Mammogram, right breast, medio-lateral oblique view. 59-year-old patient.
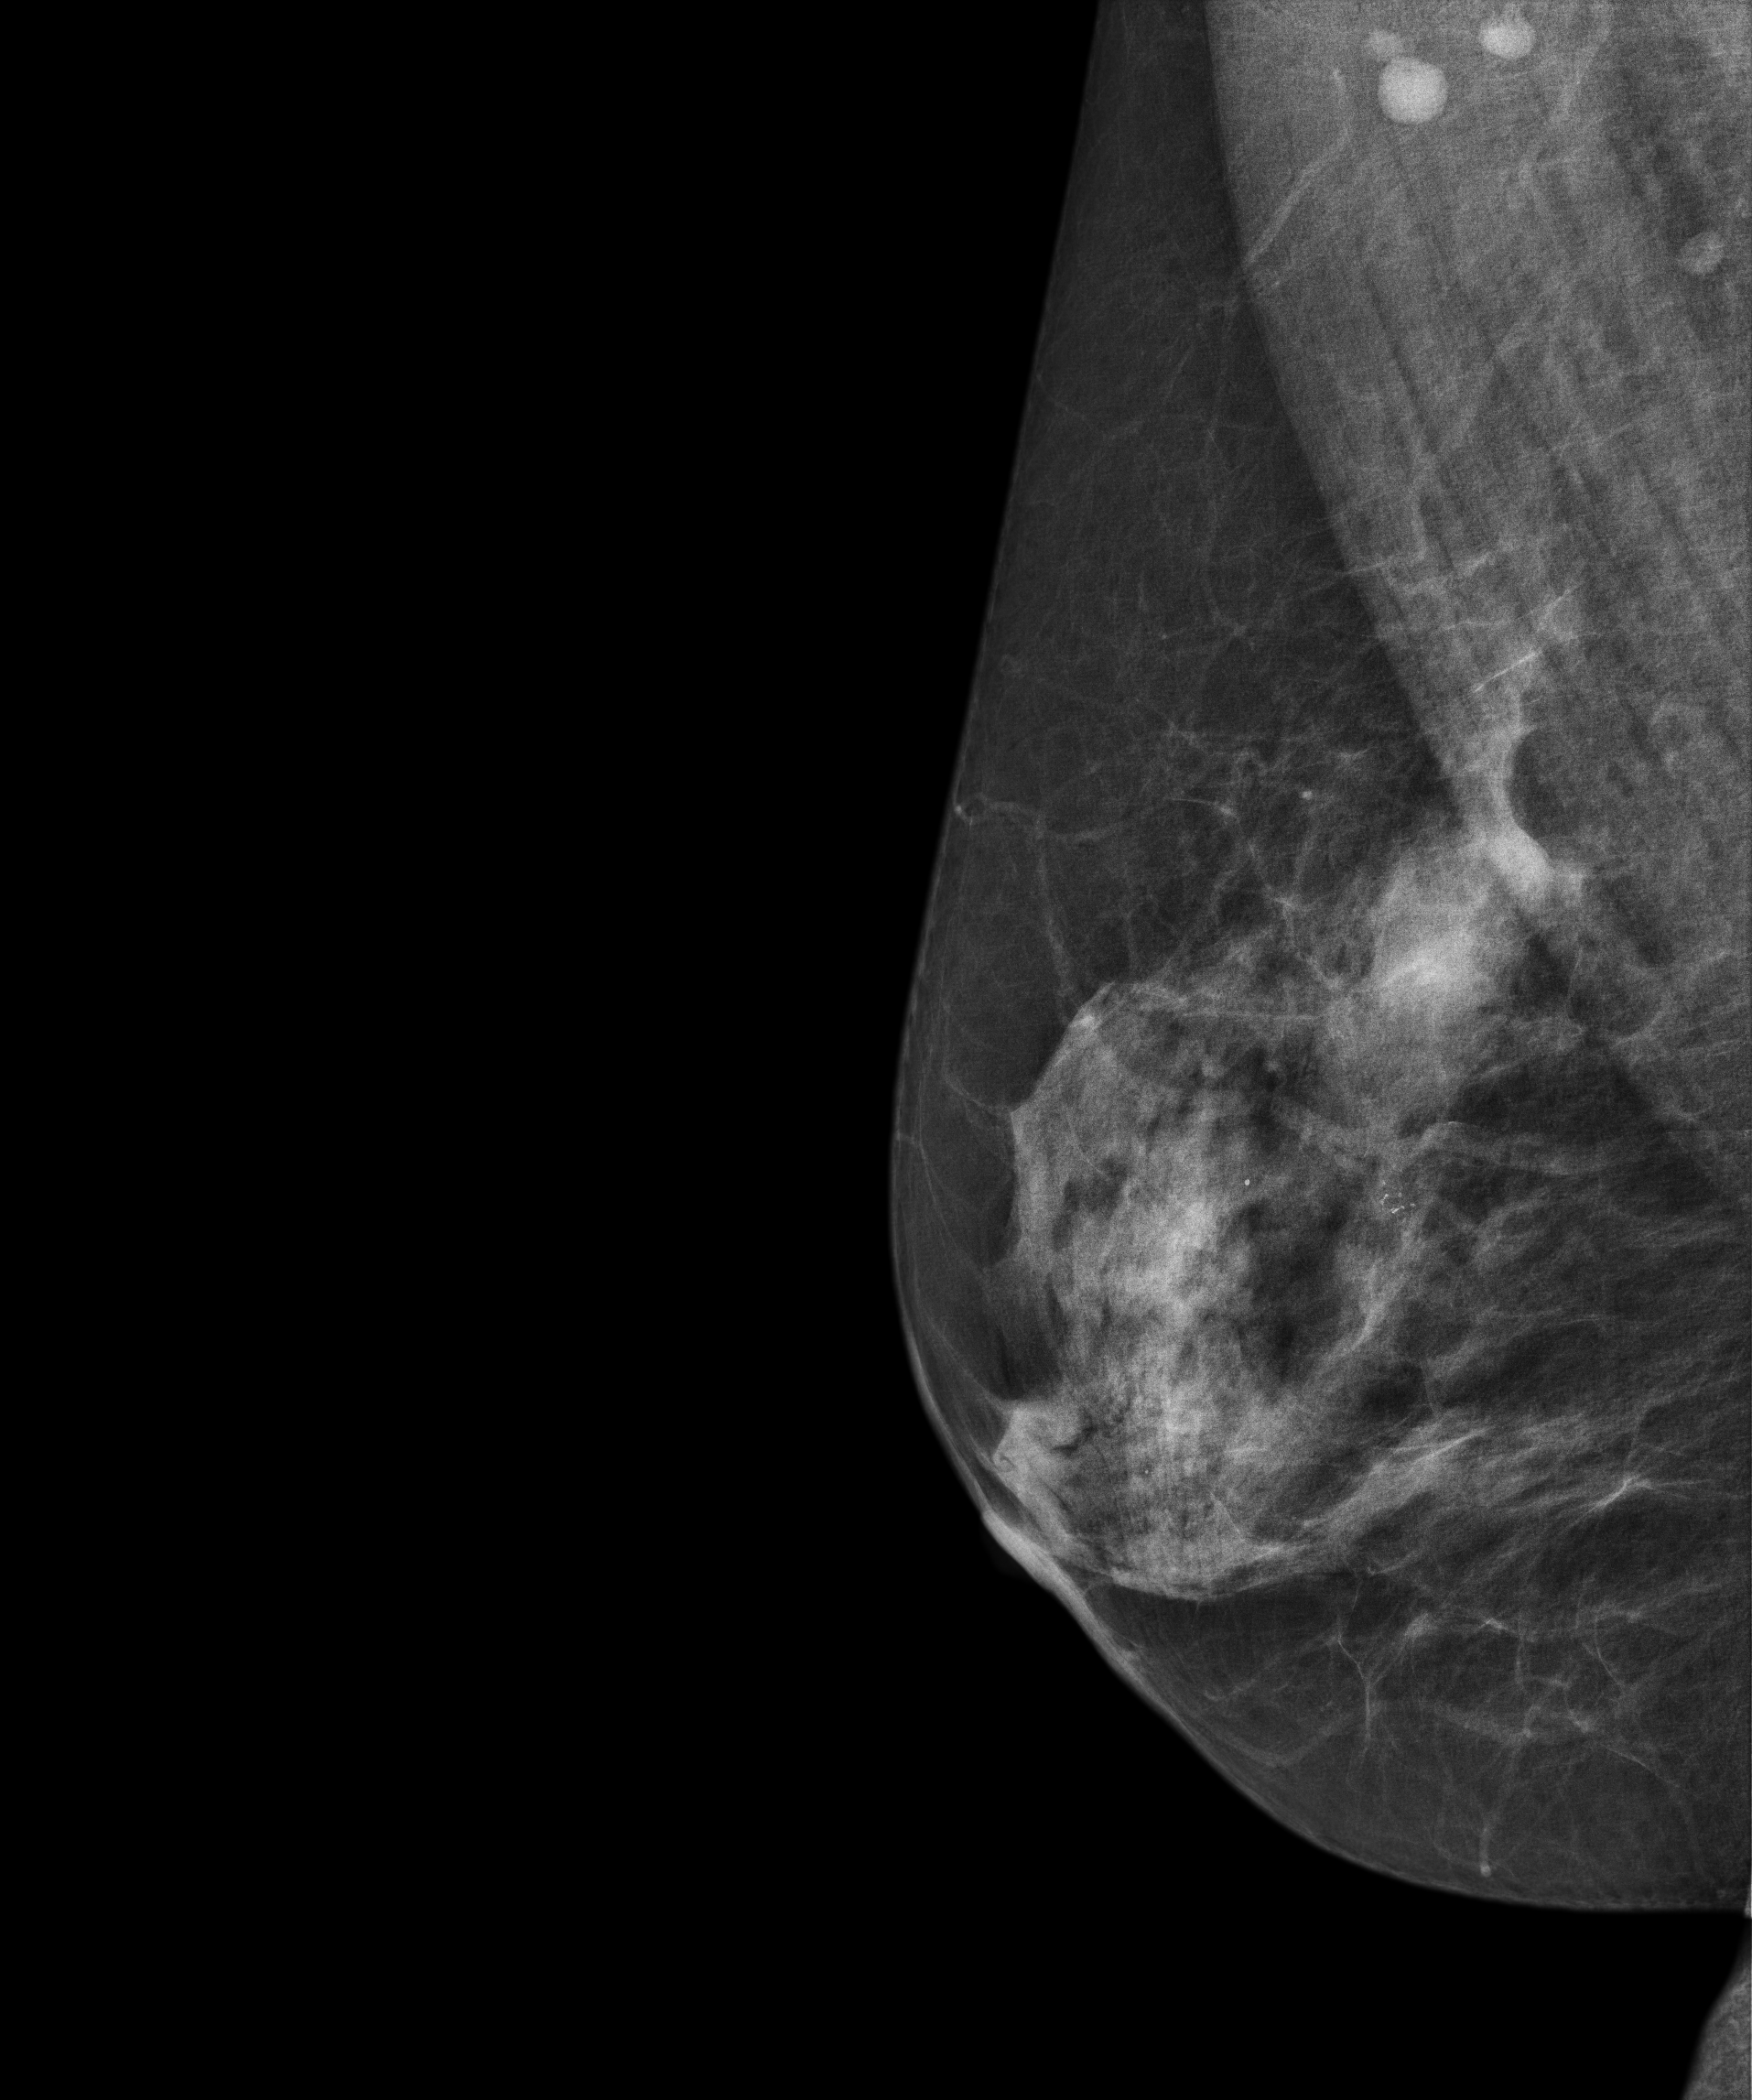
This breast has a mass and calcifications, histologically confirmed malignant. Molecular subtype: HER2-enriched.